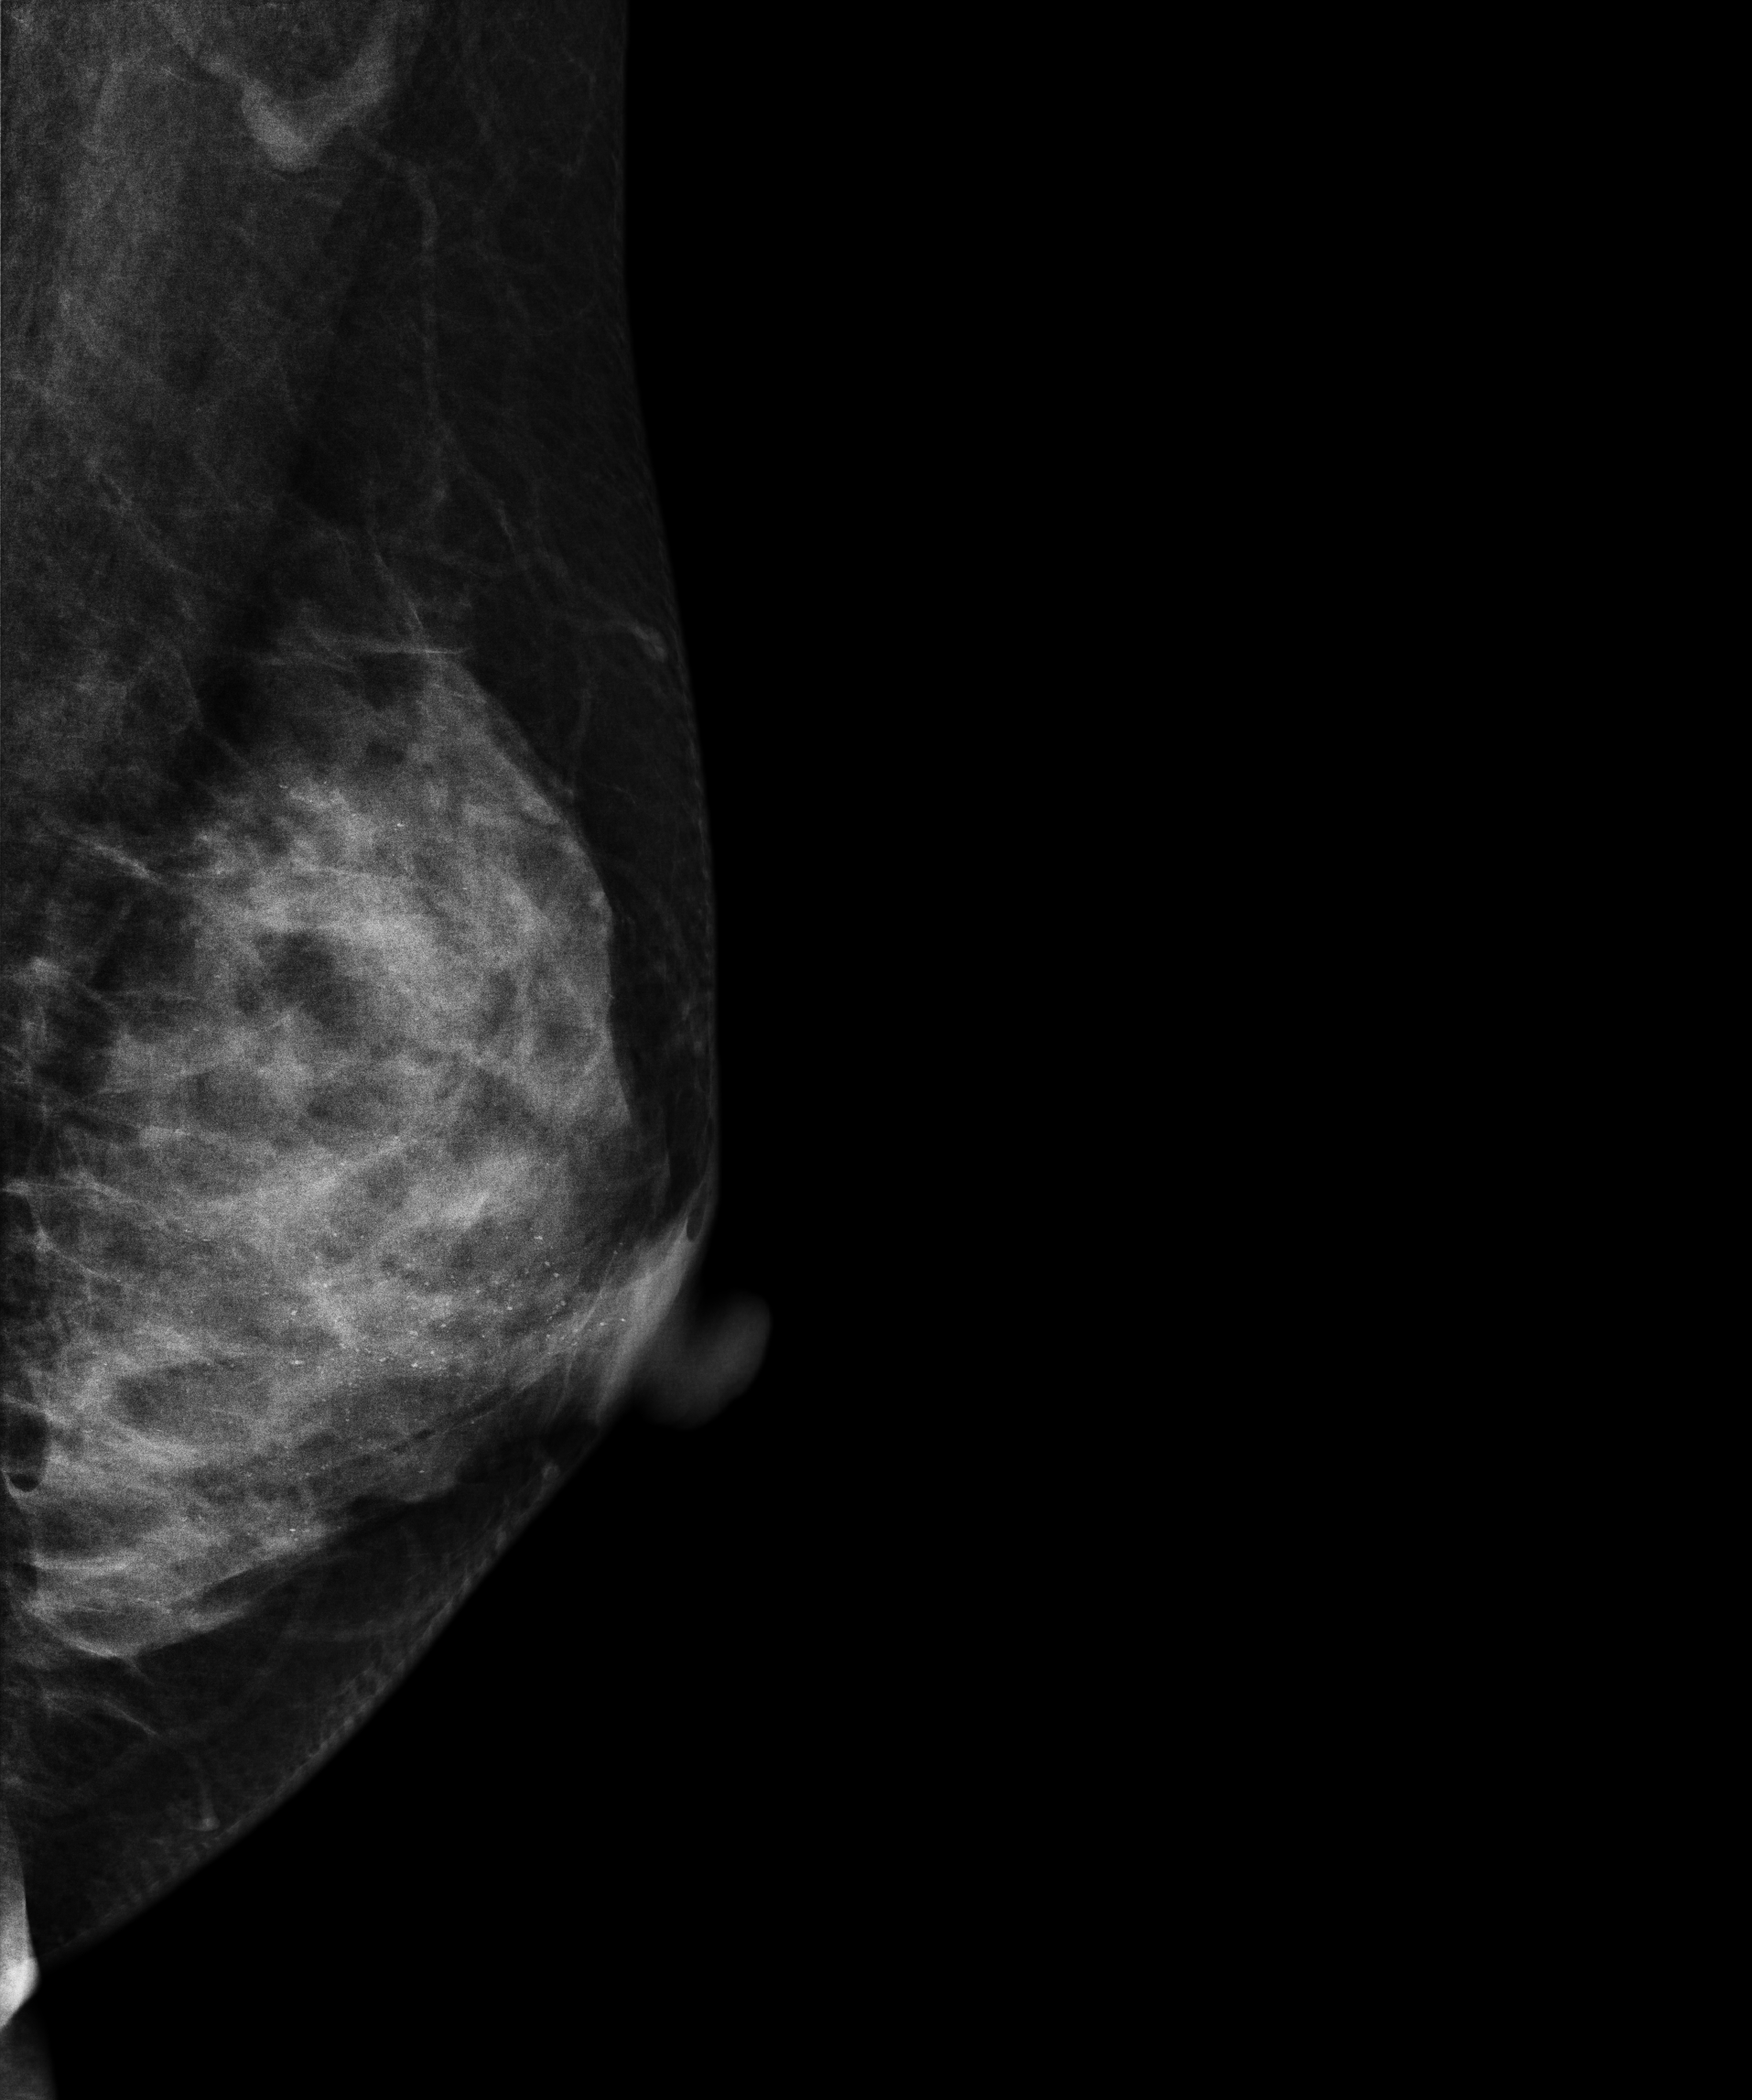
Mammogram, left breast, MLO view. Patient age 34.
This breast has calcifications, pathology-confirmed benign.